Mammogram — left CC. Patient age 43.
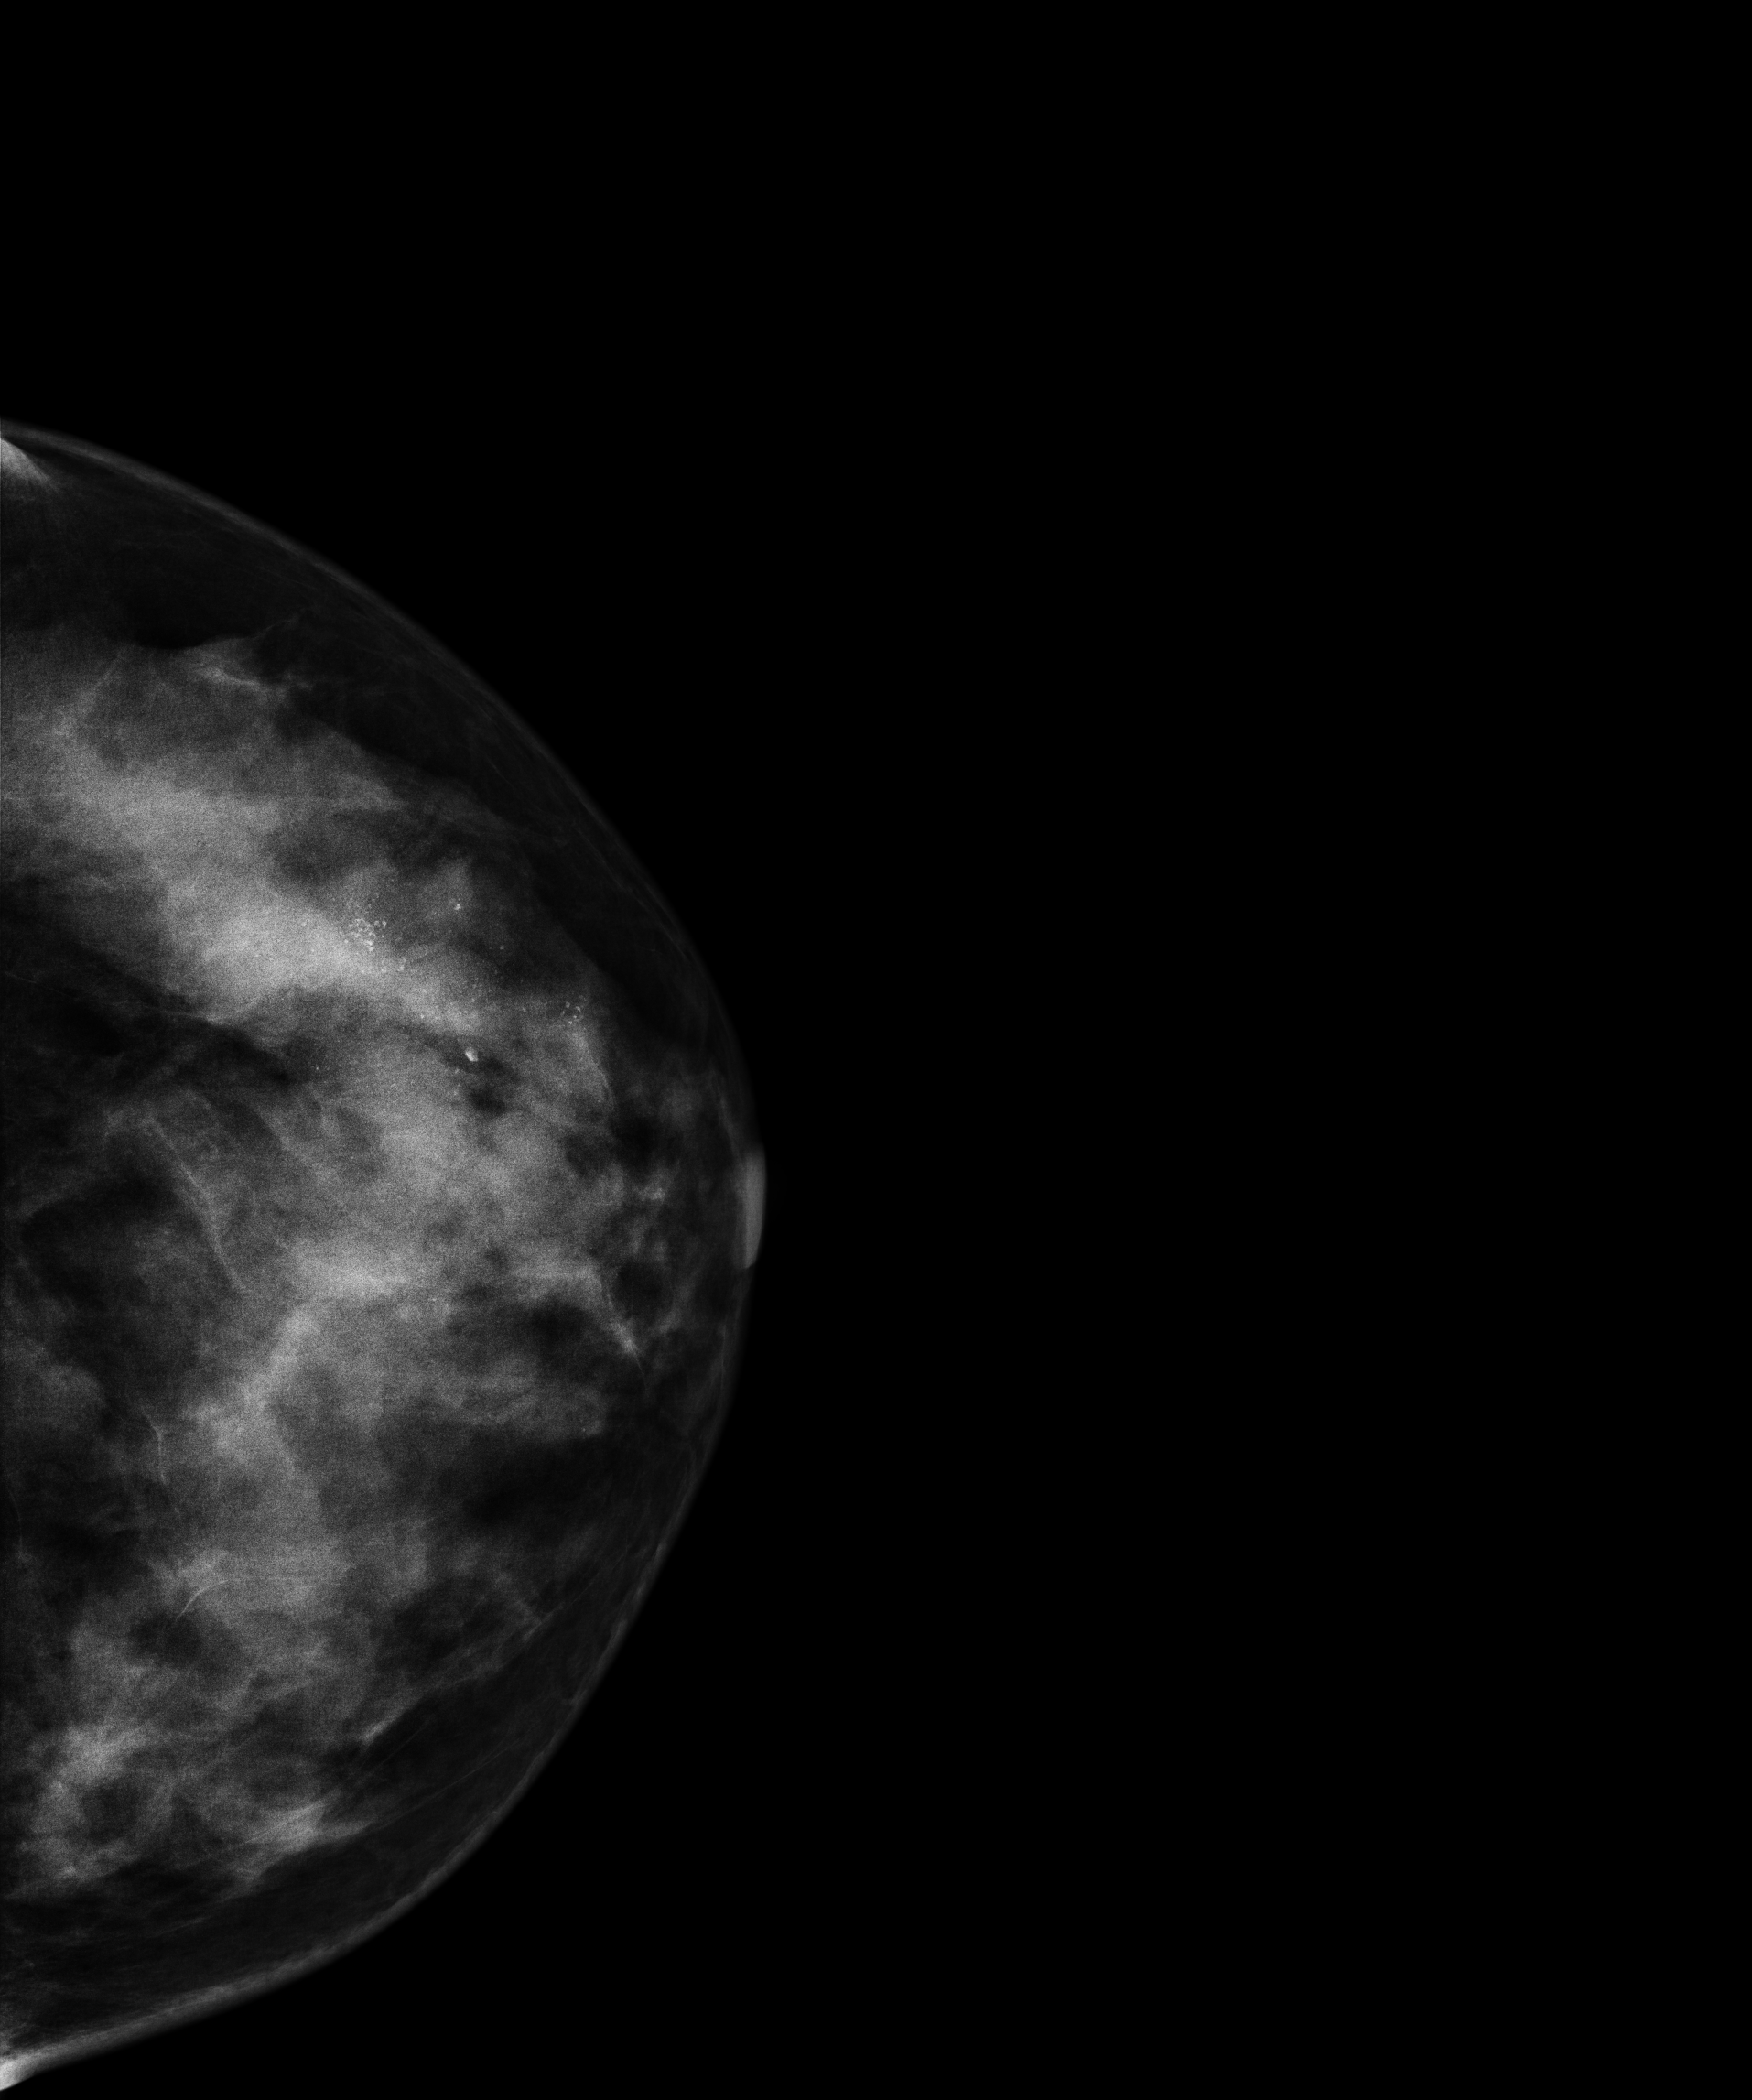
This breast has calcifications, pathology-confirmed malignant.